Mammogram, left breast, cranio-caudal view. Patient age 44.
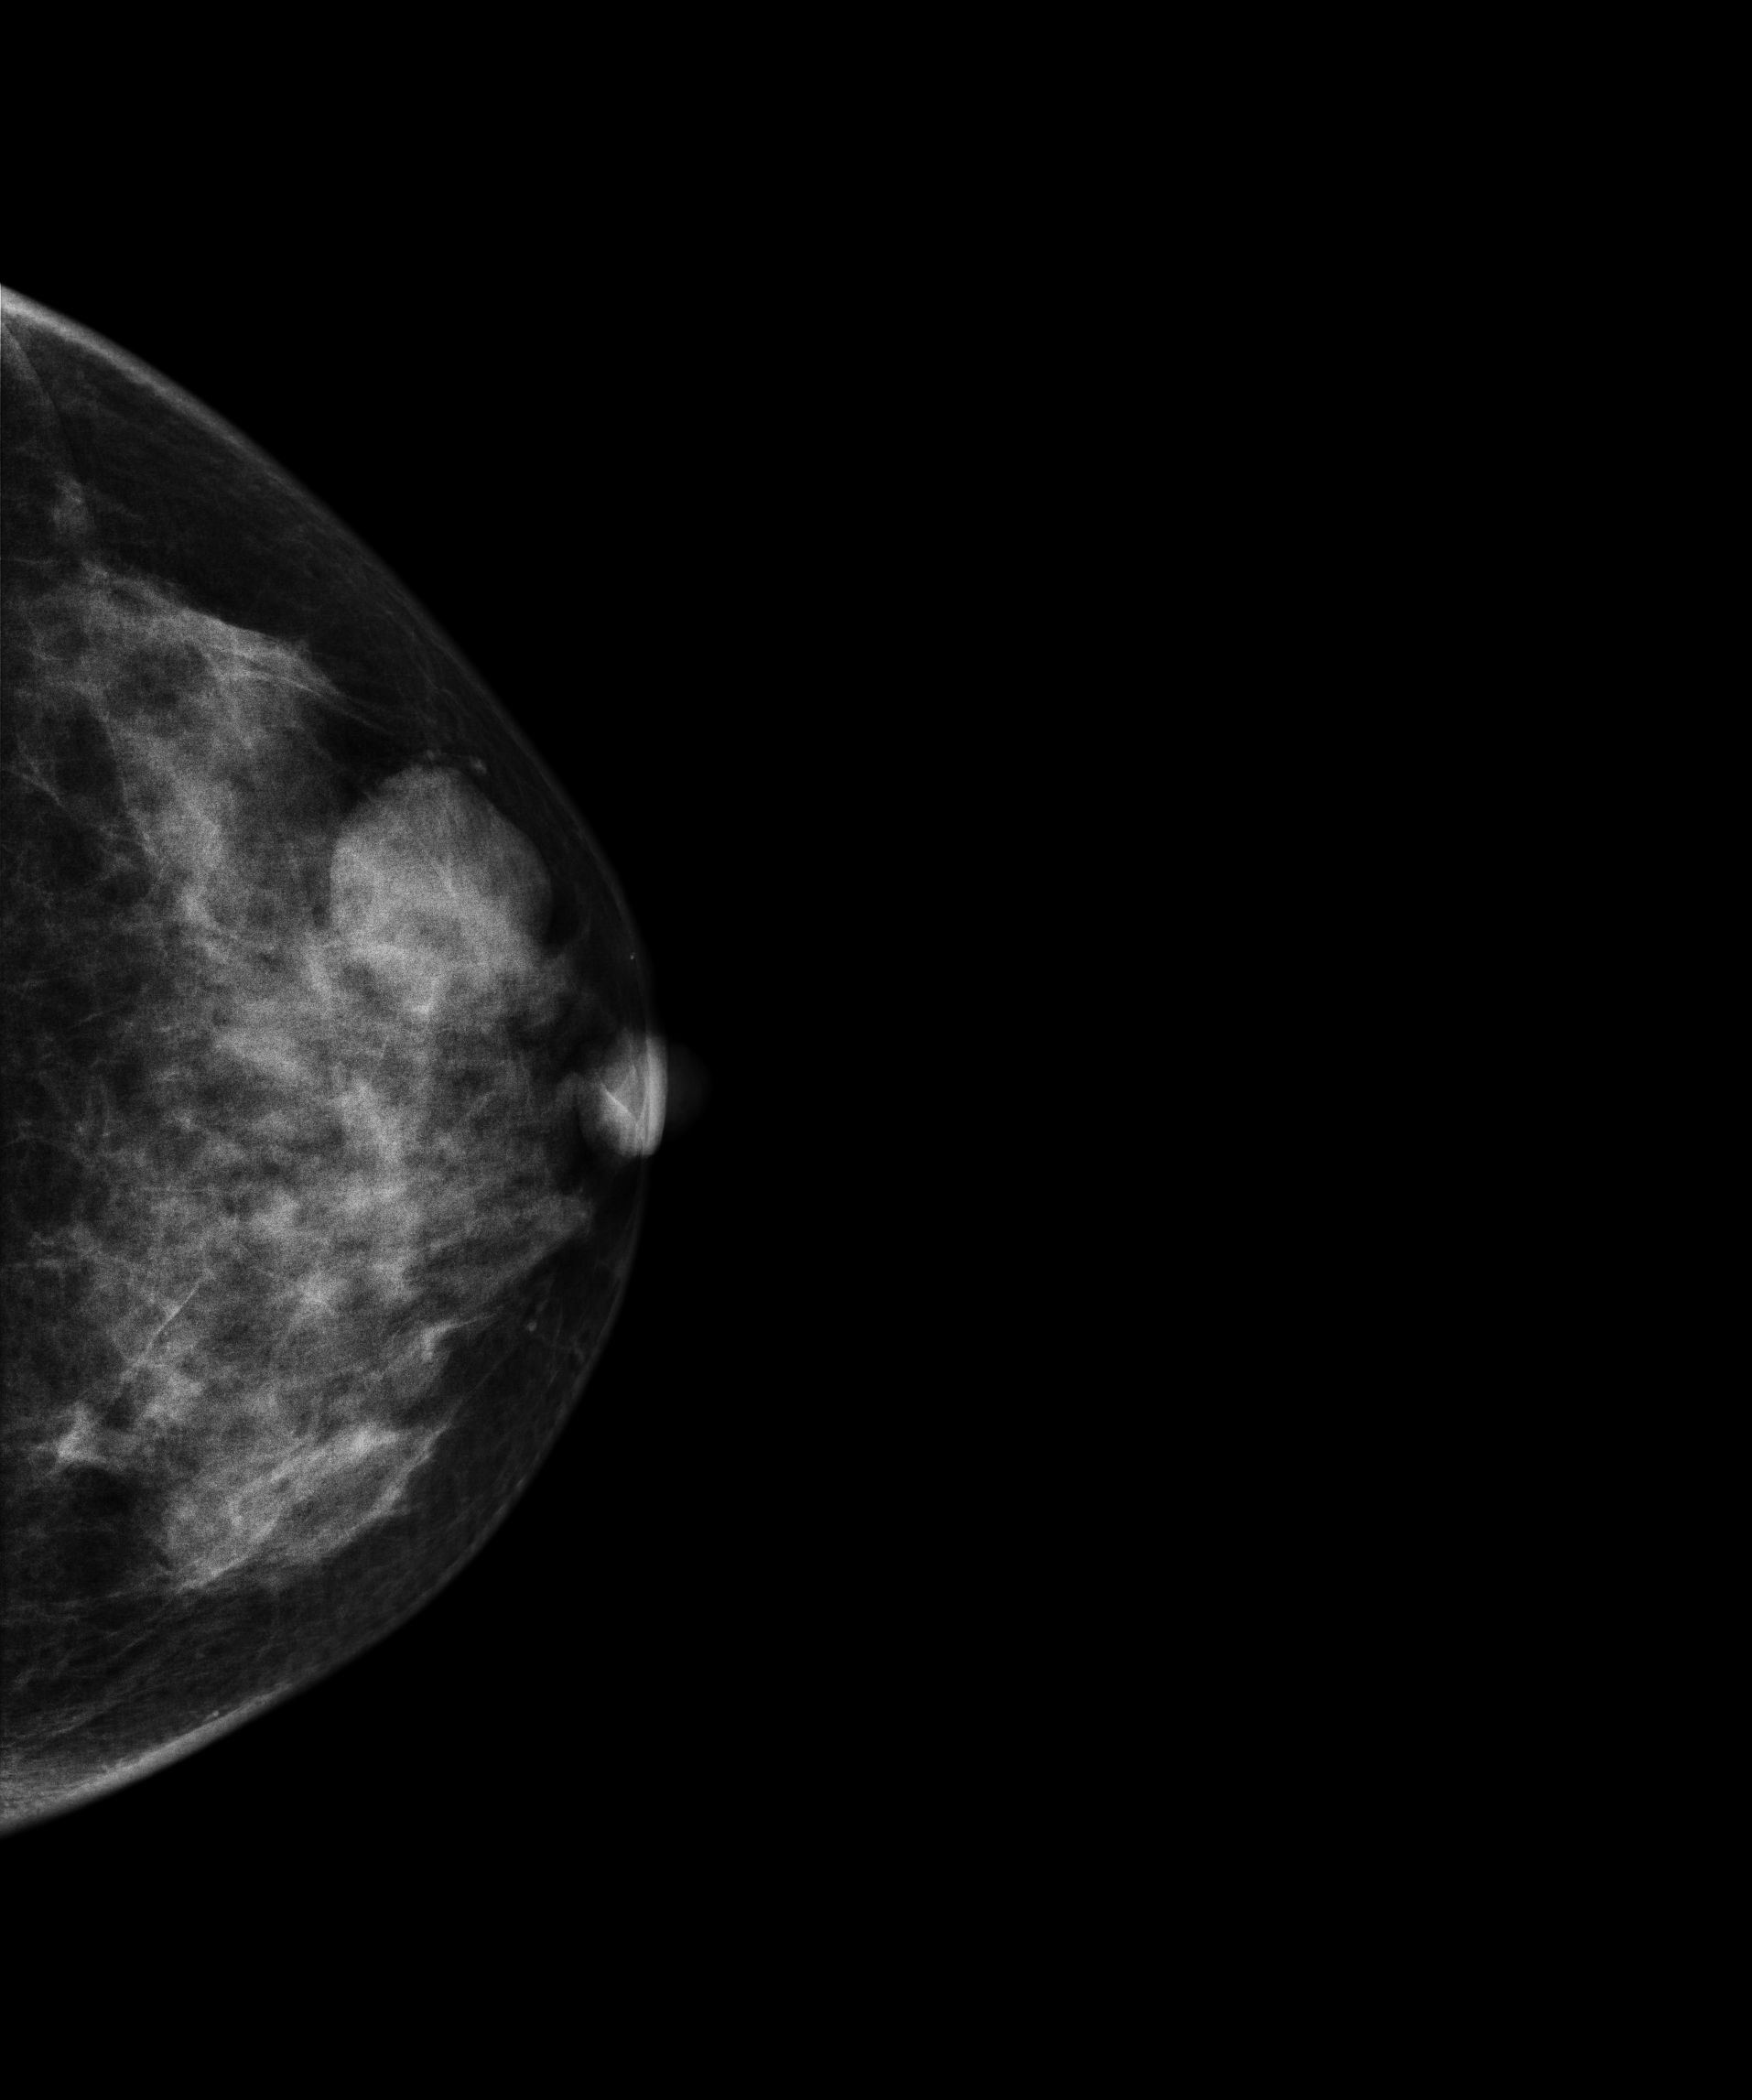
This breast has a mass, biopsy-confirmed benign.